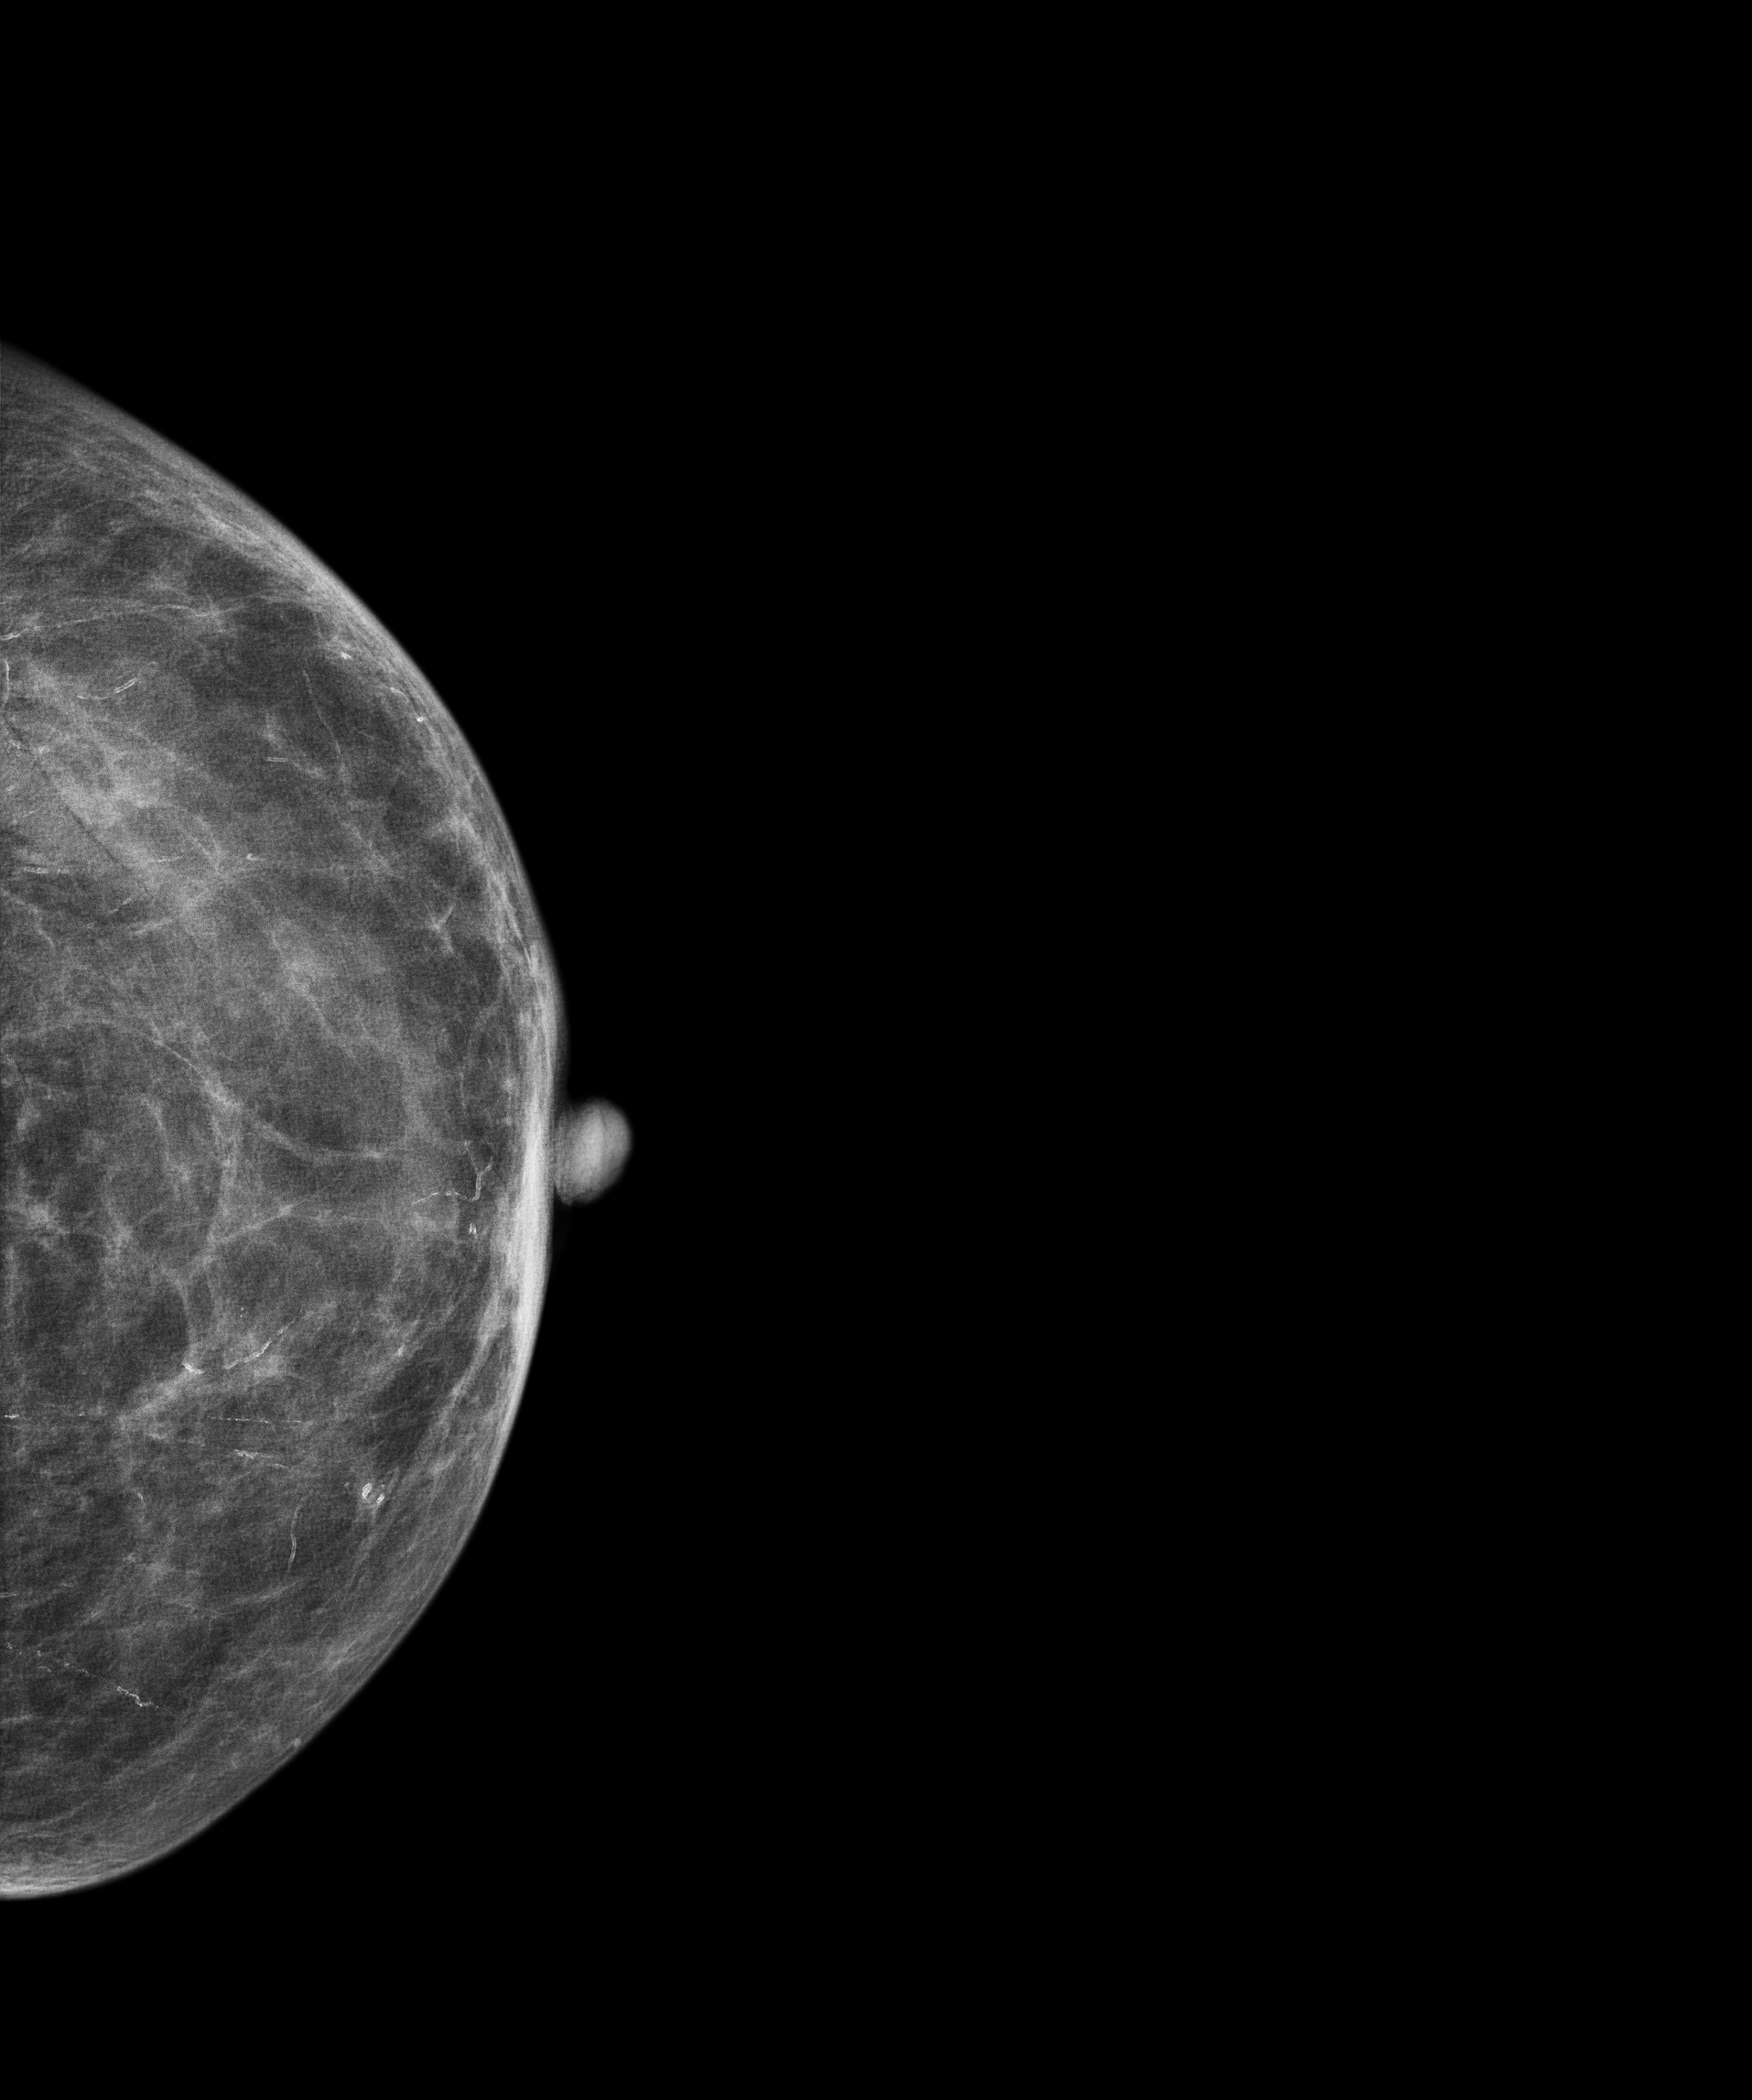
Digital mammography. Left breast, cranio-caudal projection. 87 y/o patient.
Contralateral breast — no documented abnormality on this side.